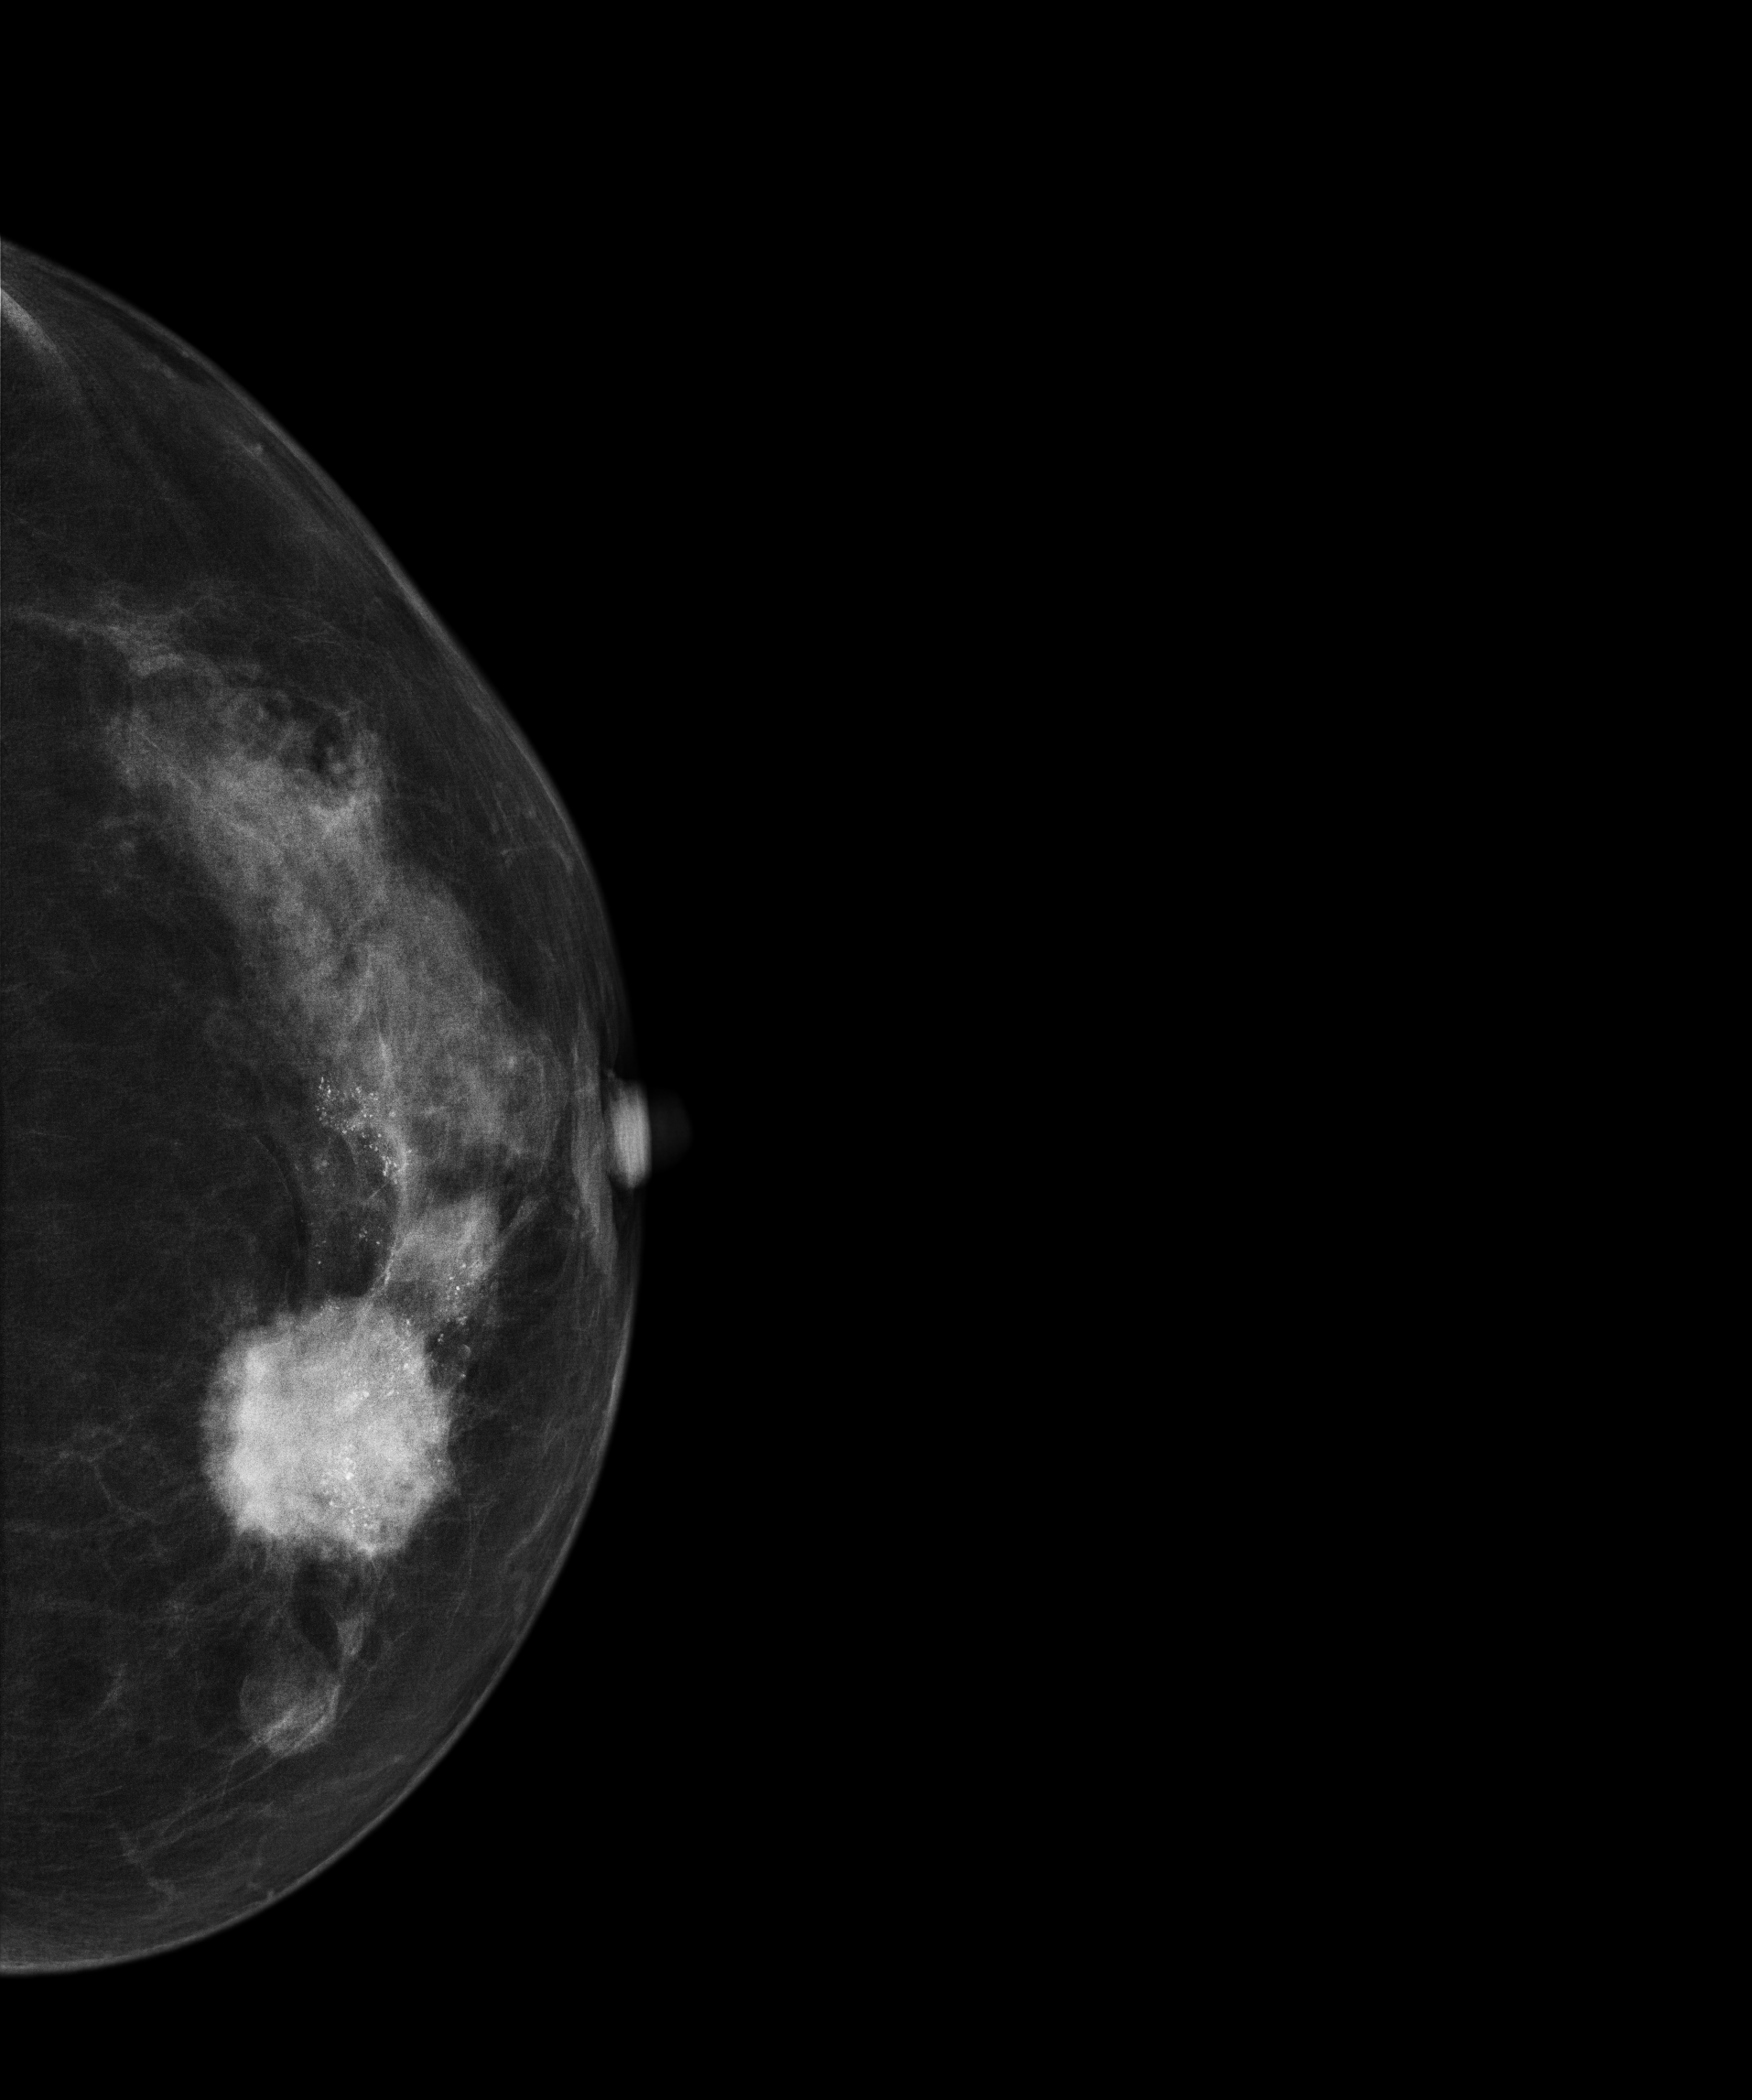
Digital mammography. Left breast, cranio-caudal projection. 60 y/o patient.
This breast has a mass and calcifications, biopsy-proven malignant. Molecular subtype: luminal B.